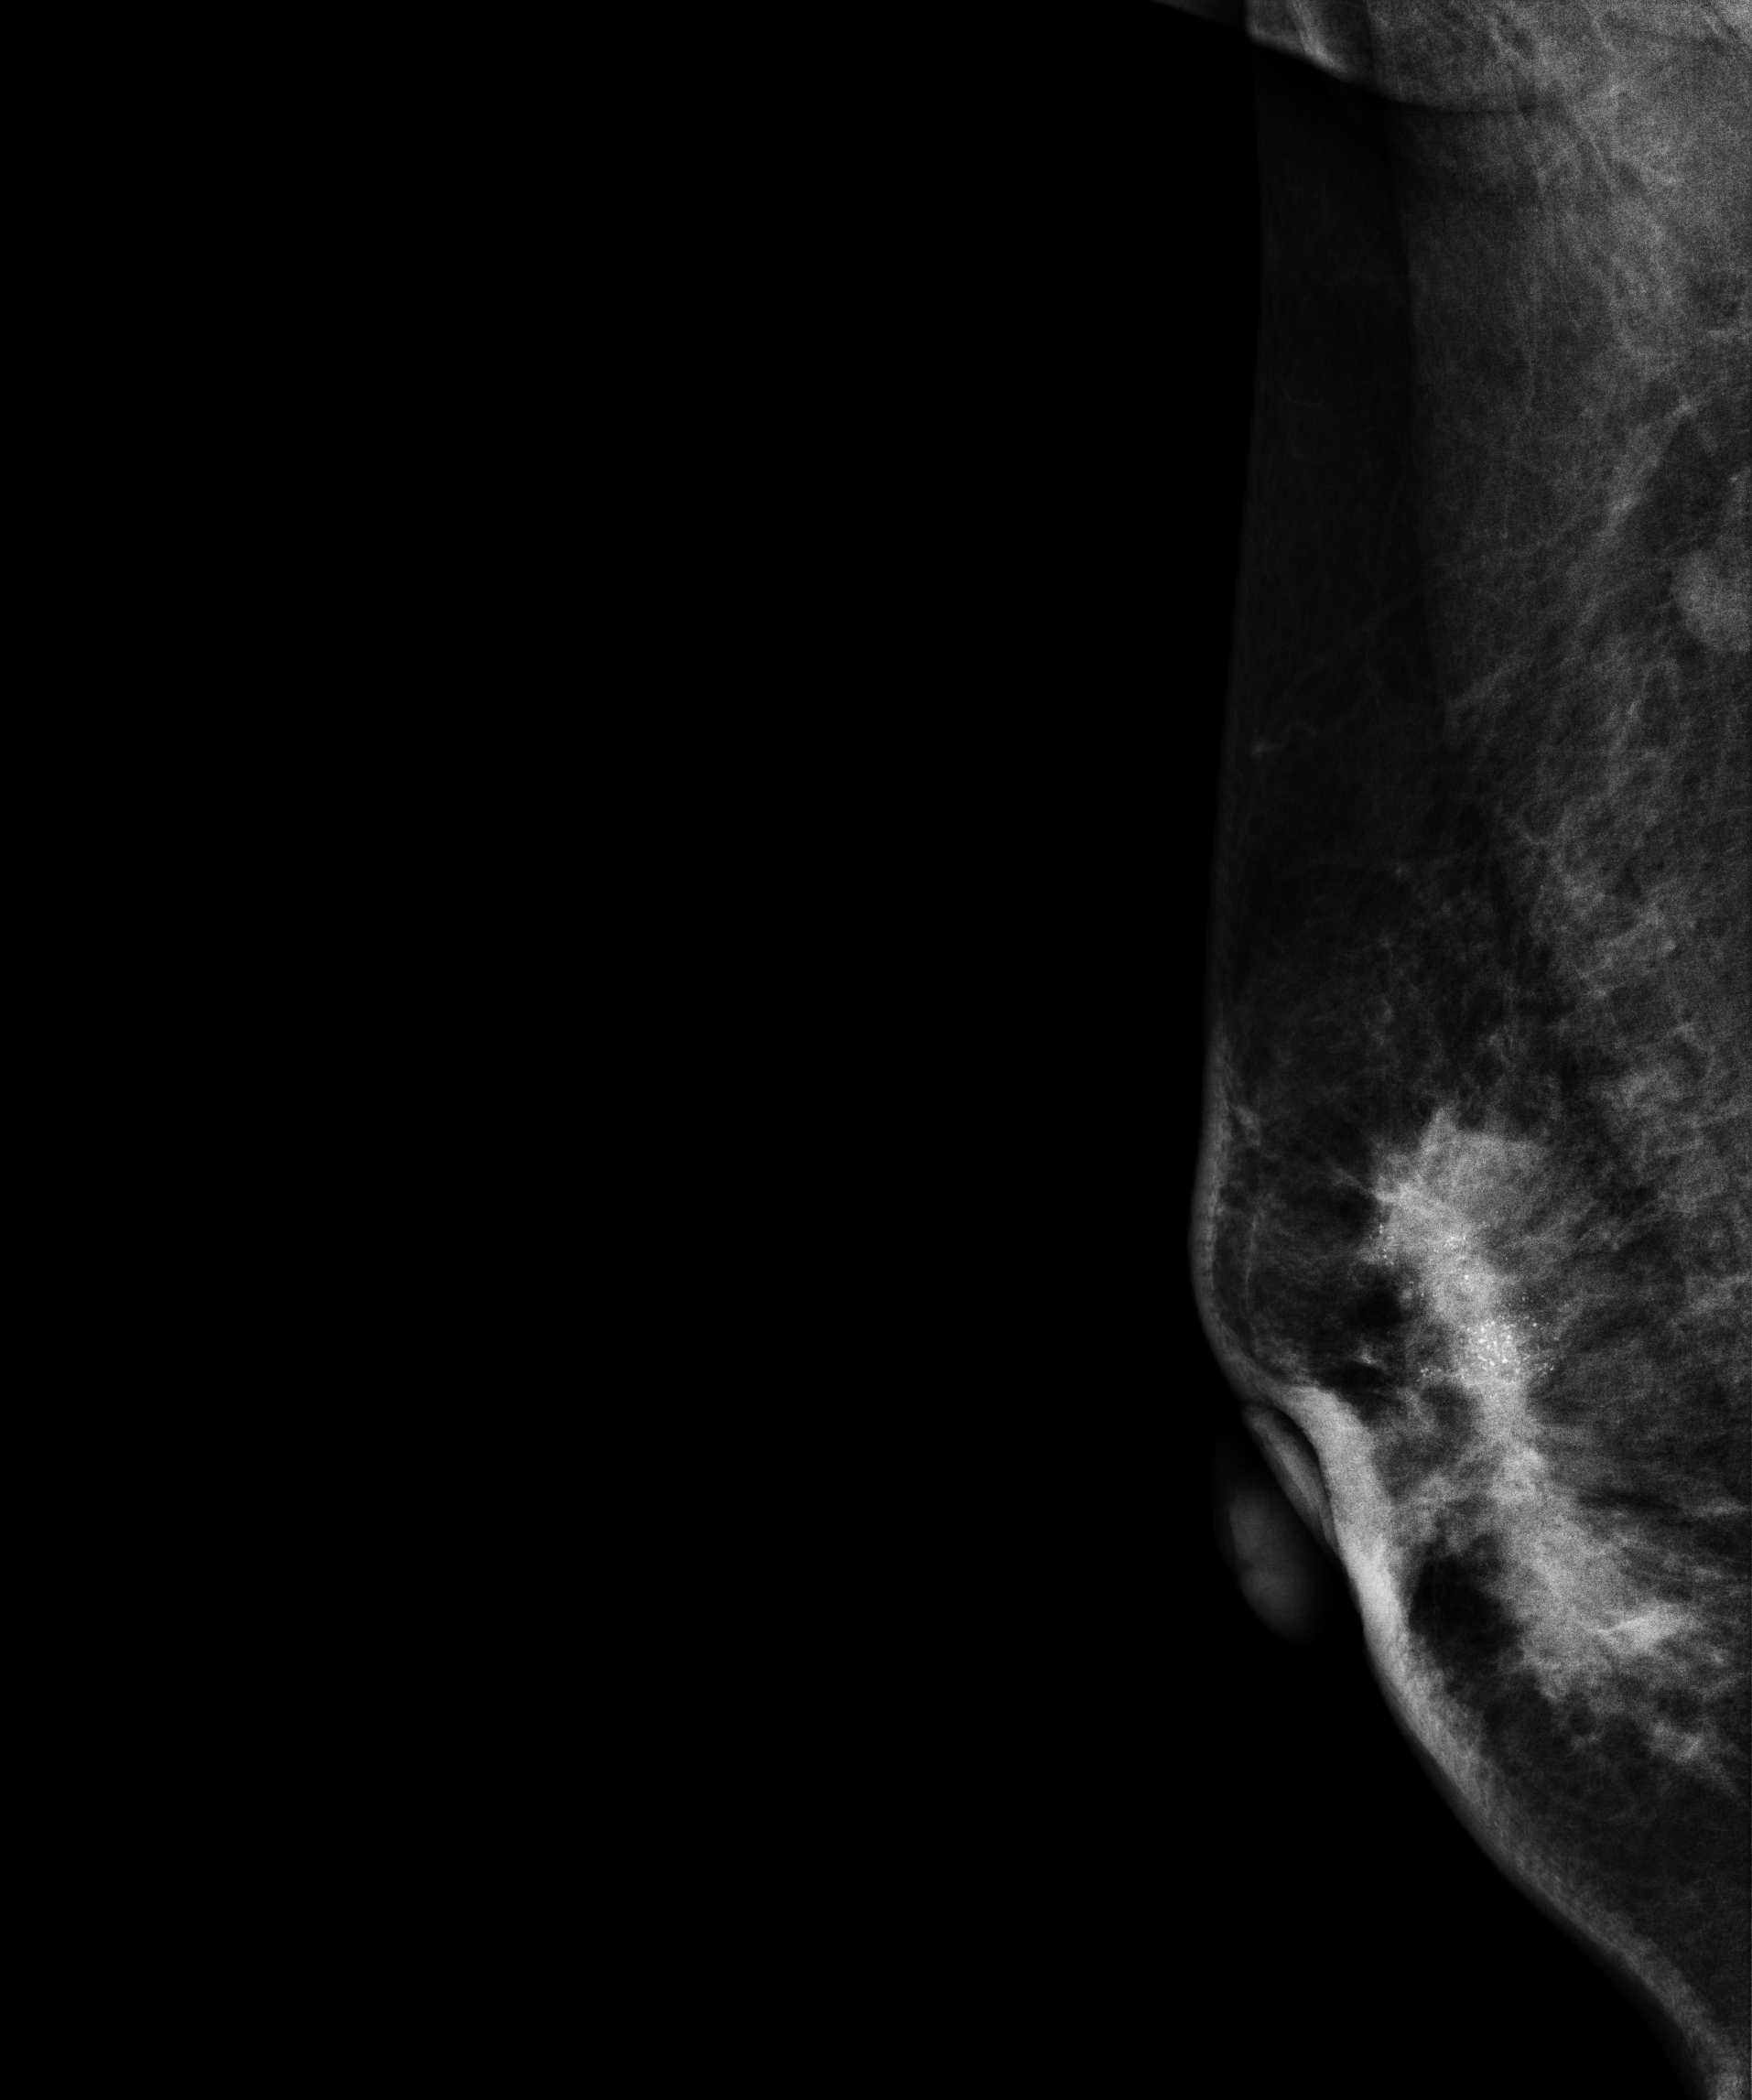
Mammogram — right medio-lateral oblique. 46 y/o patient.
This breast has calcifications, pathology-confirmed malignant. Molecular subtype: luminal B.